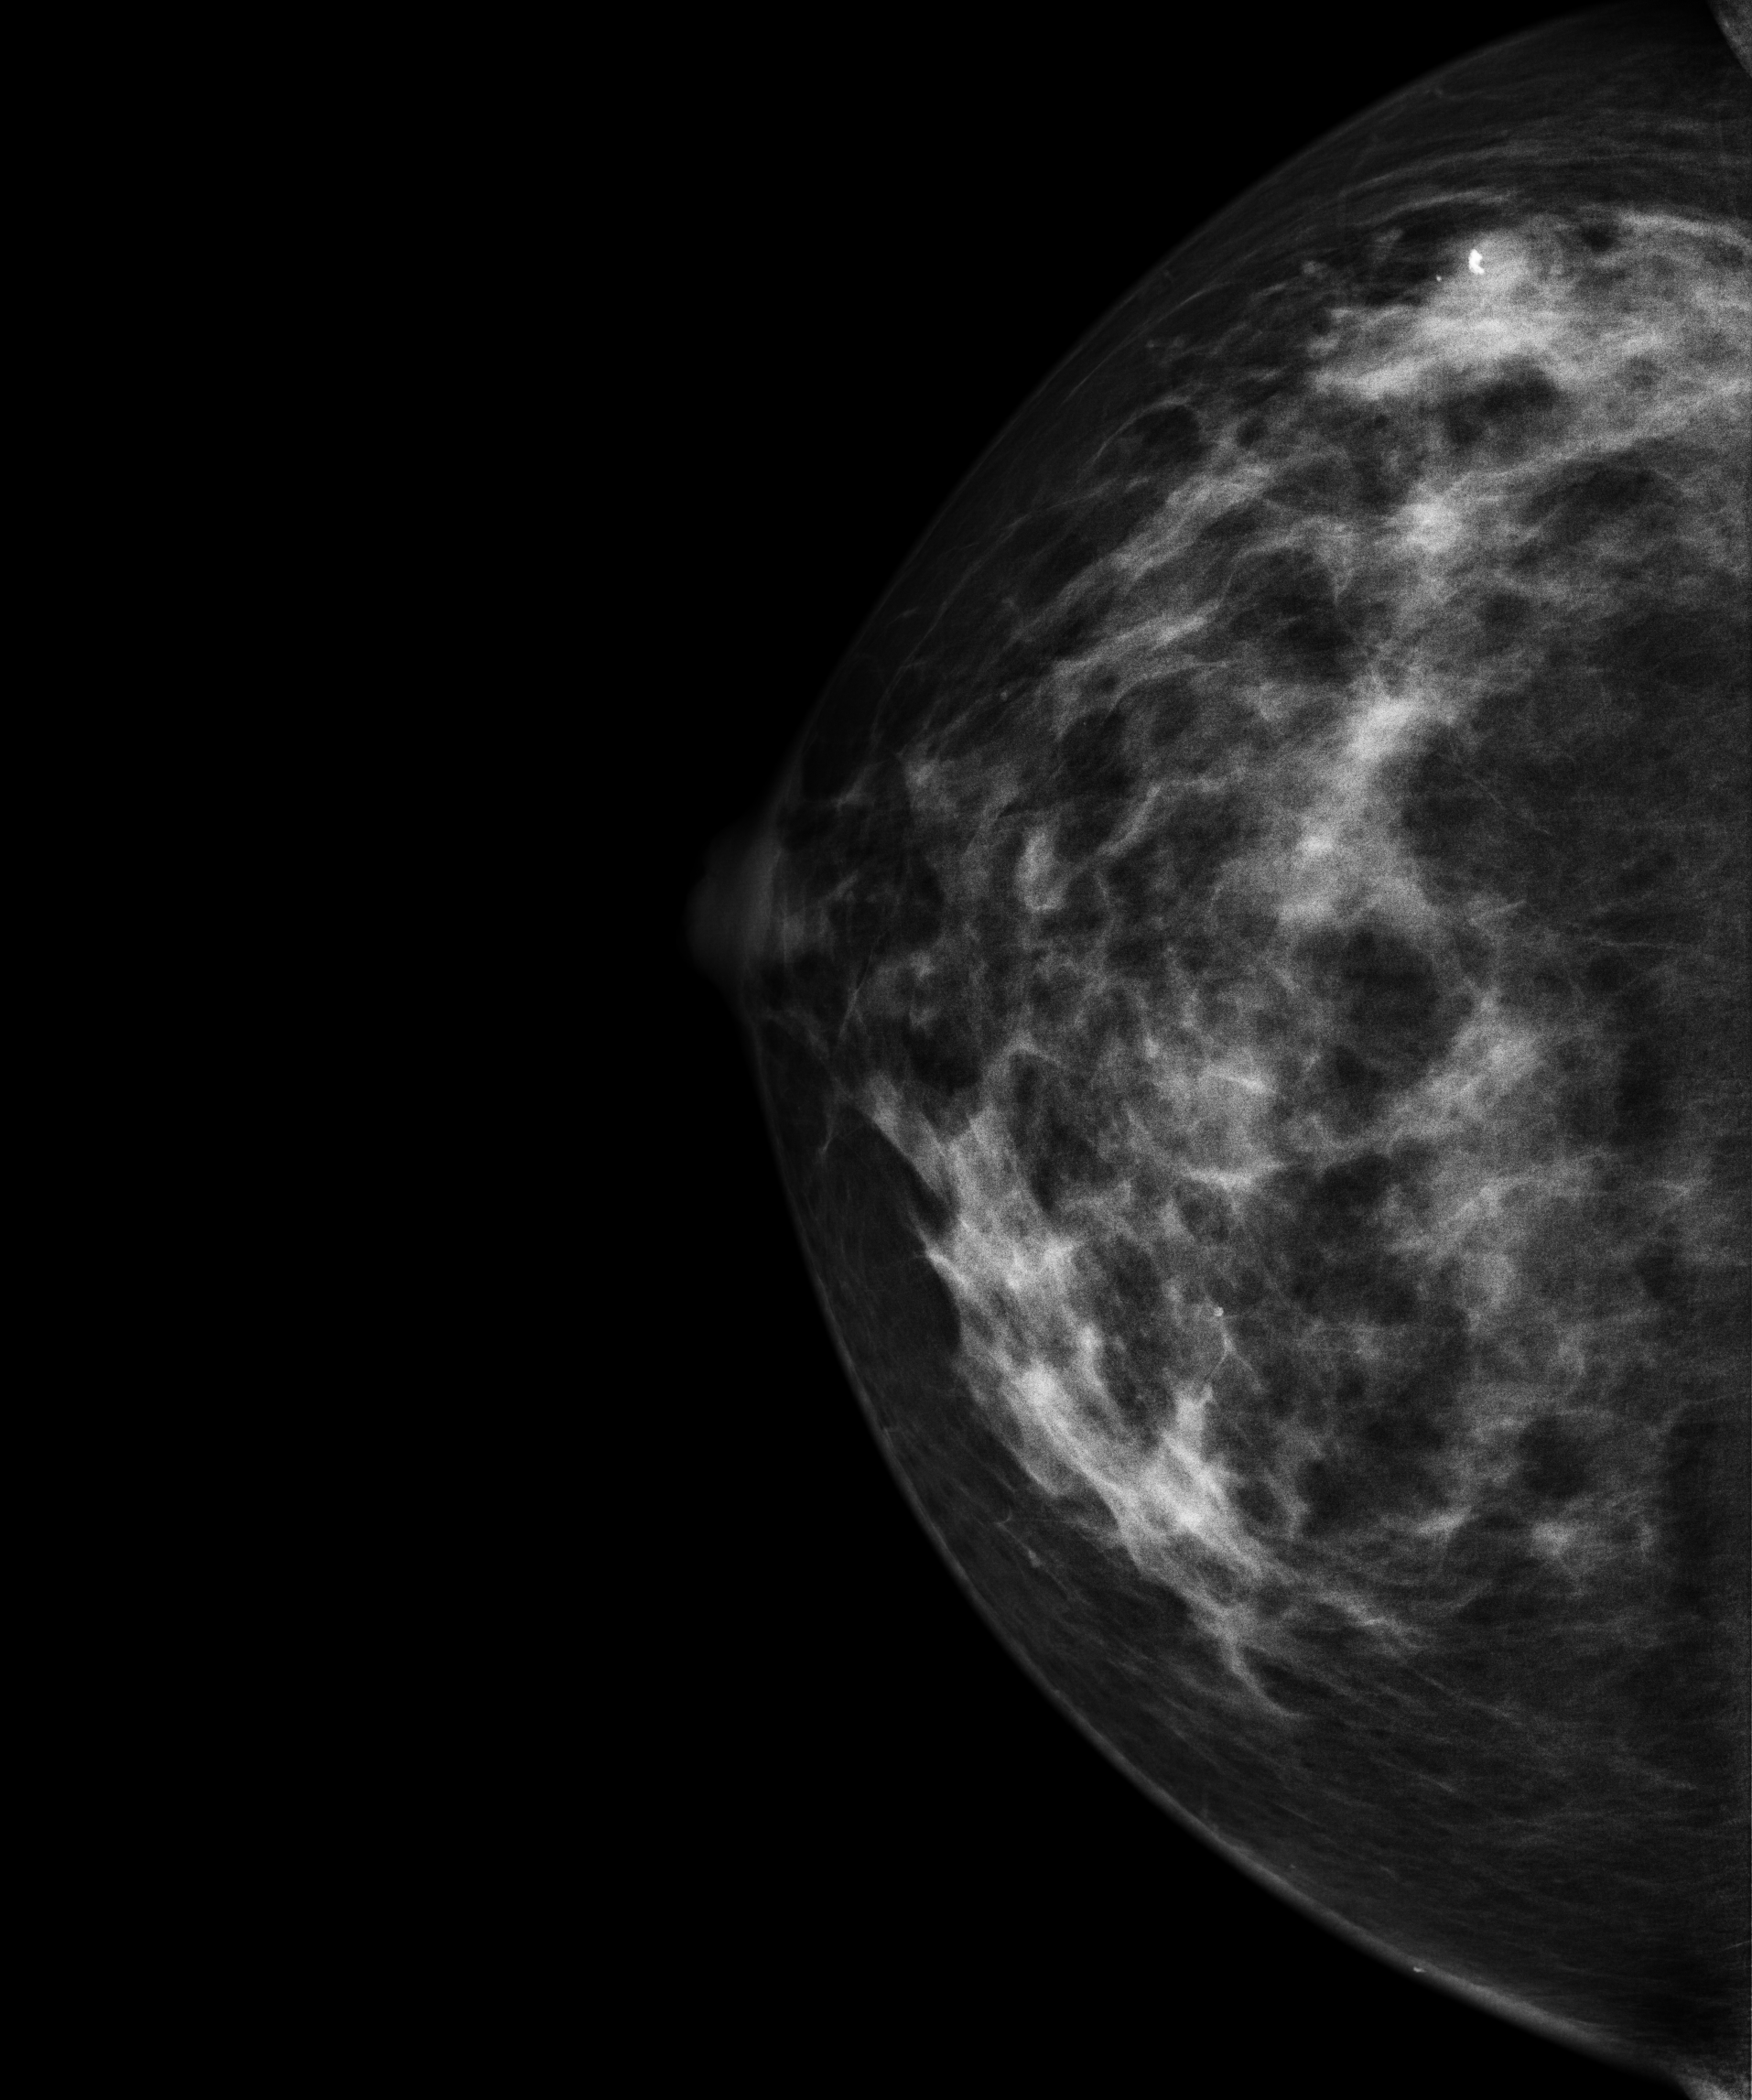
Digital mammography. Right breast, CC projection. 57 y/o patient.
Contralateral breast — no documented abnormality on this side.